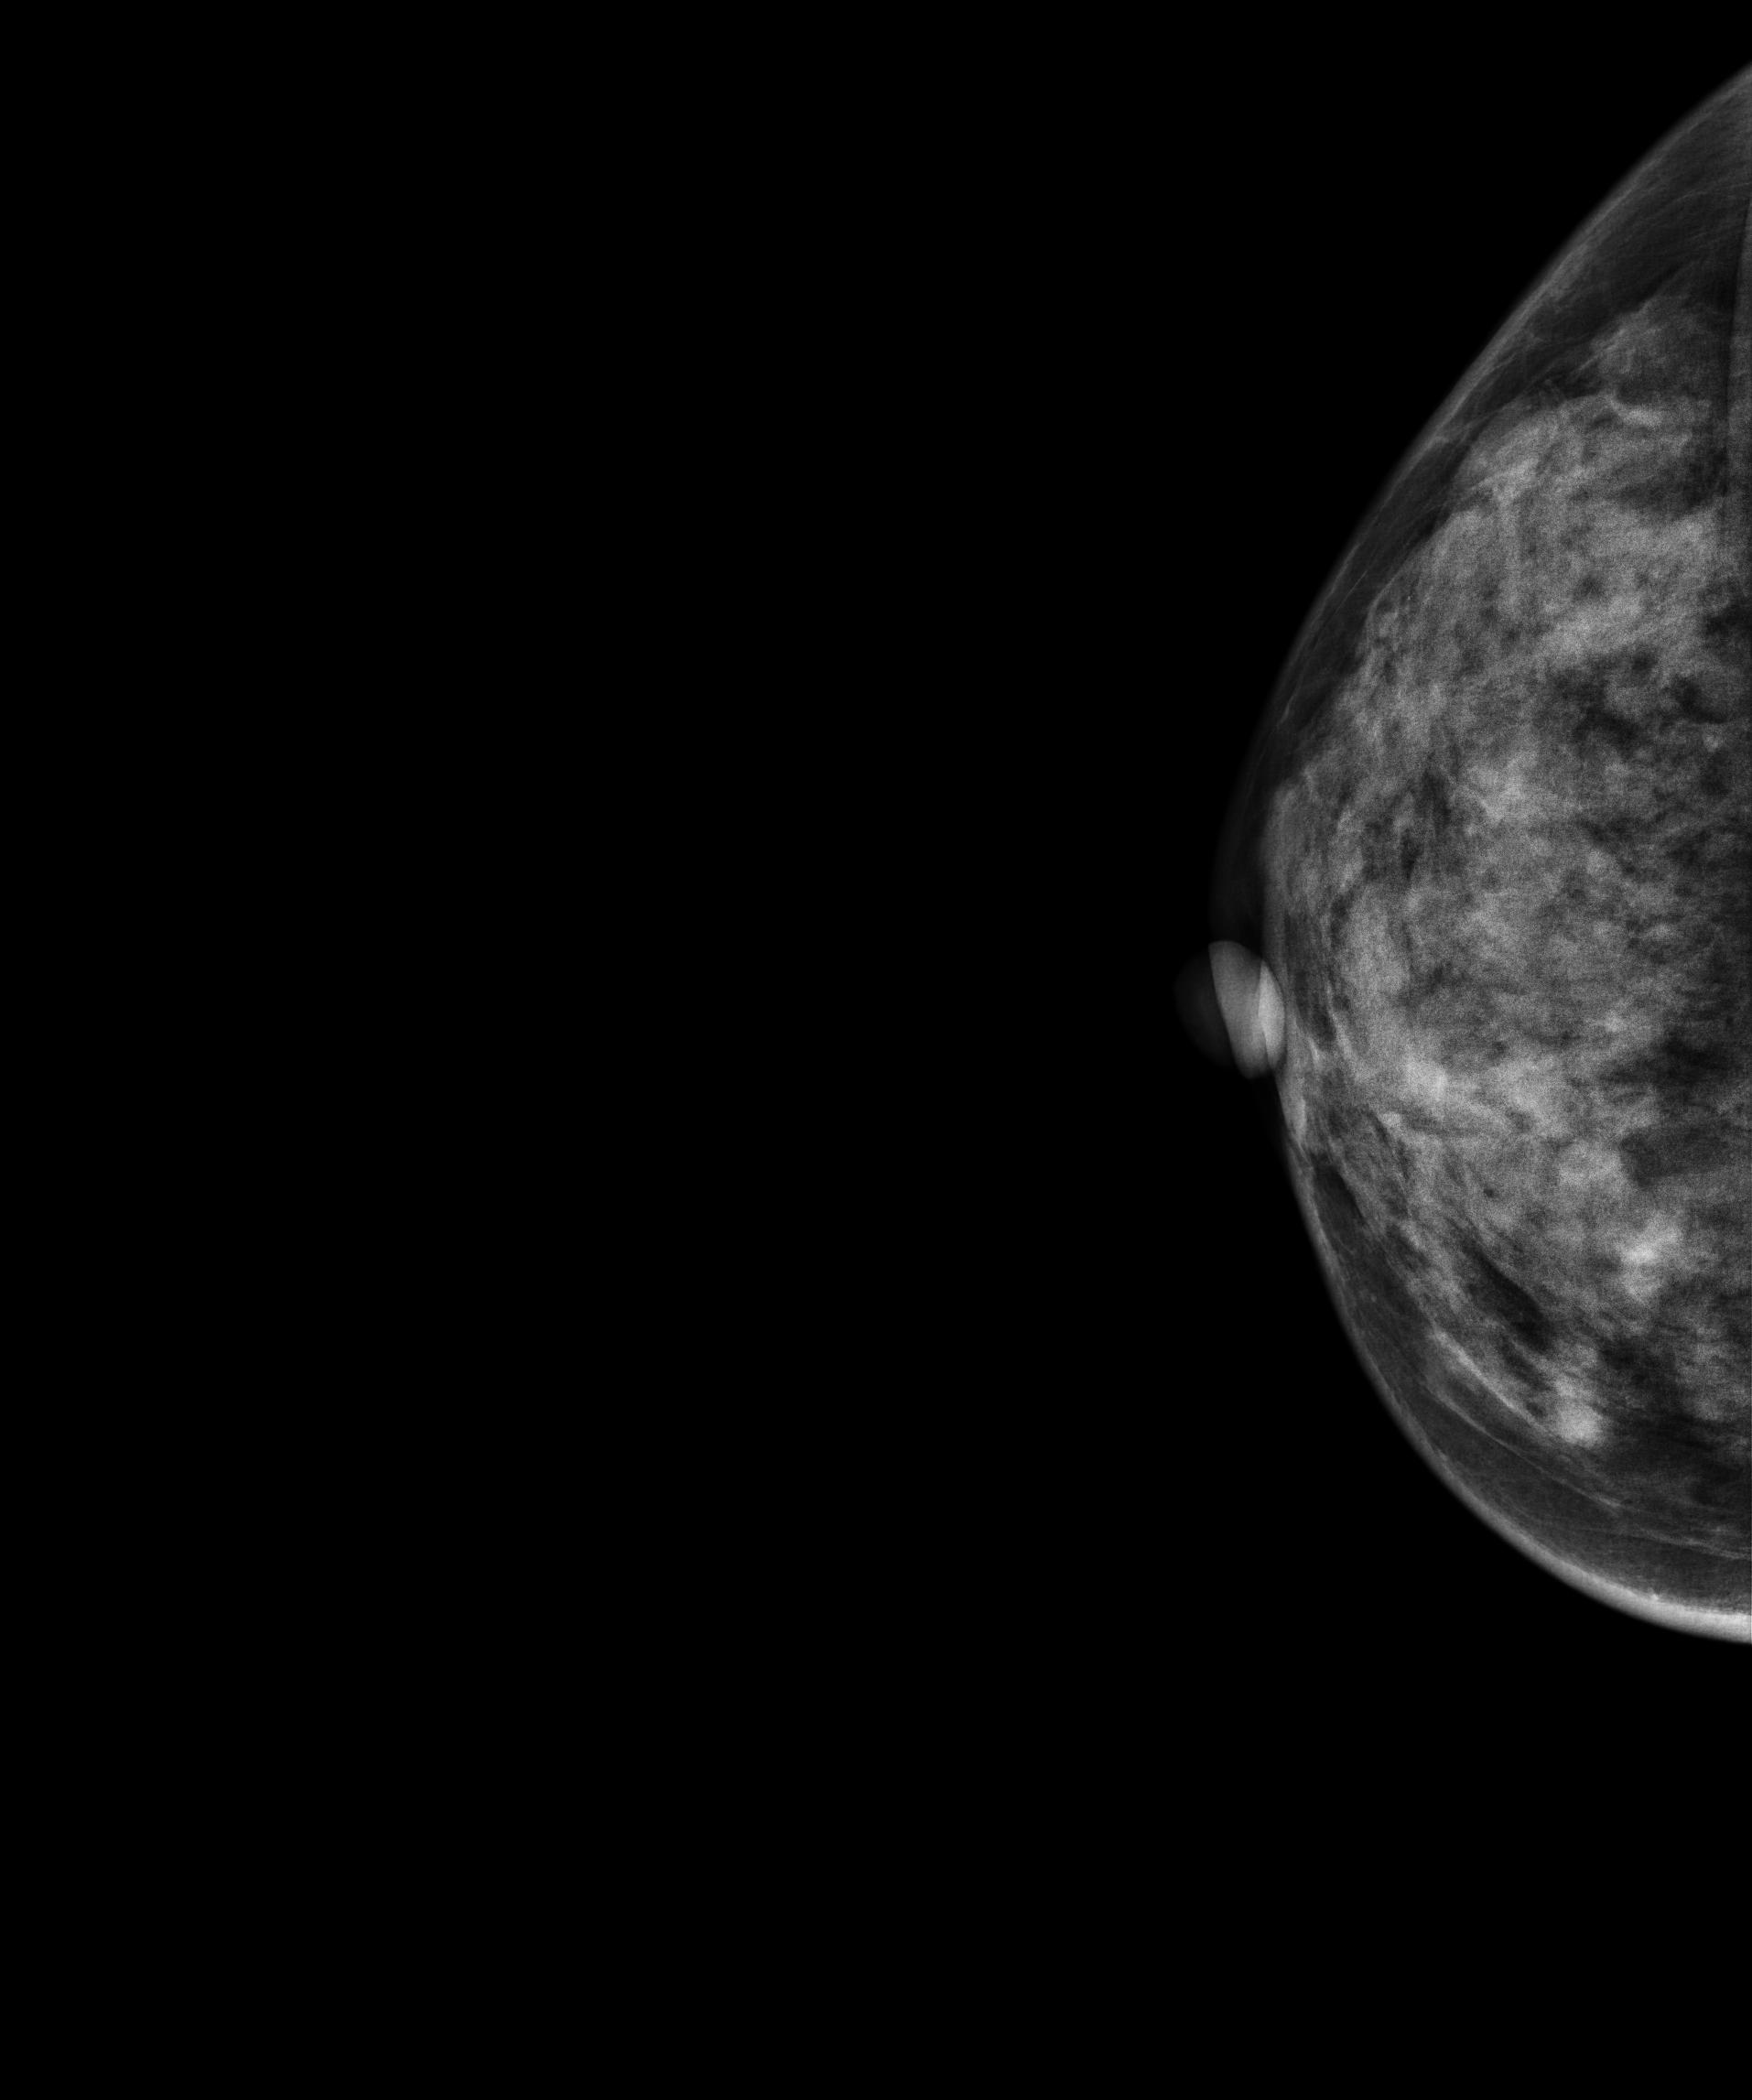
Mammogram, right breast, CC view. 52-year-old patient.
This breast has a mass, biopsy-proven benign.